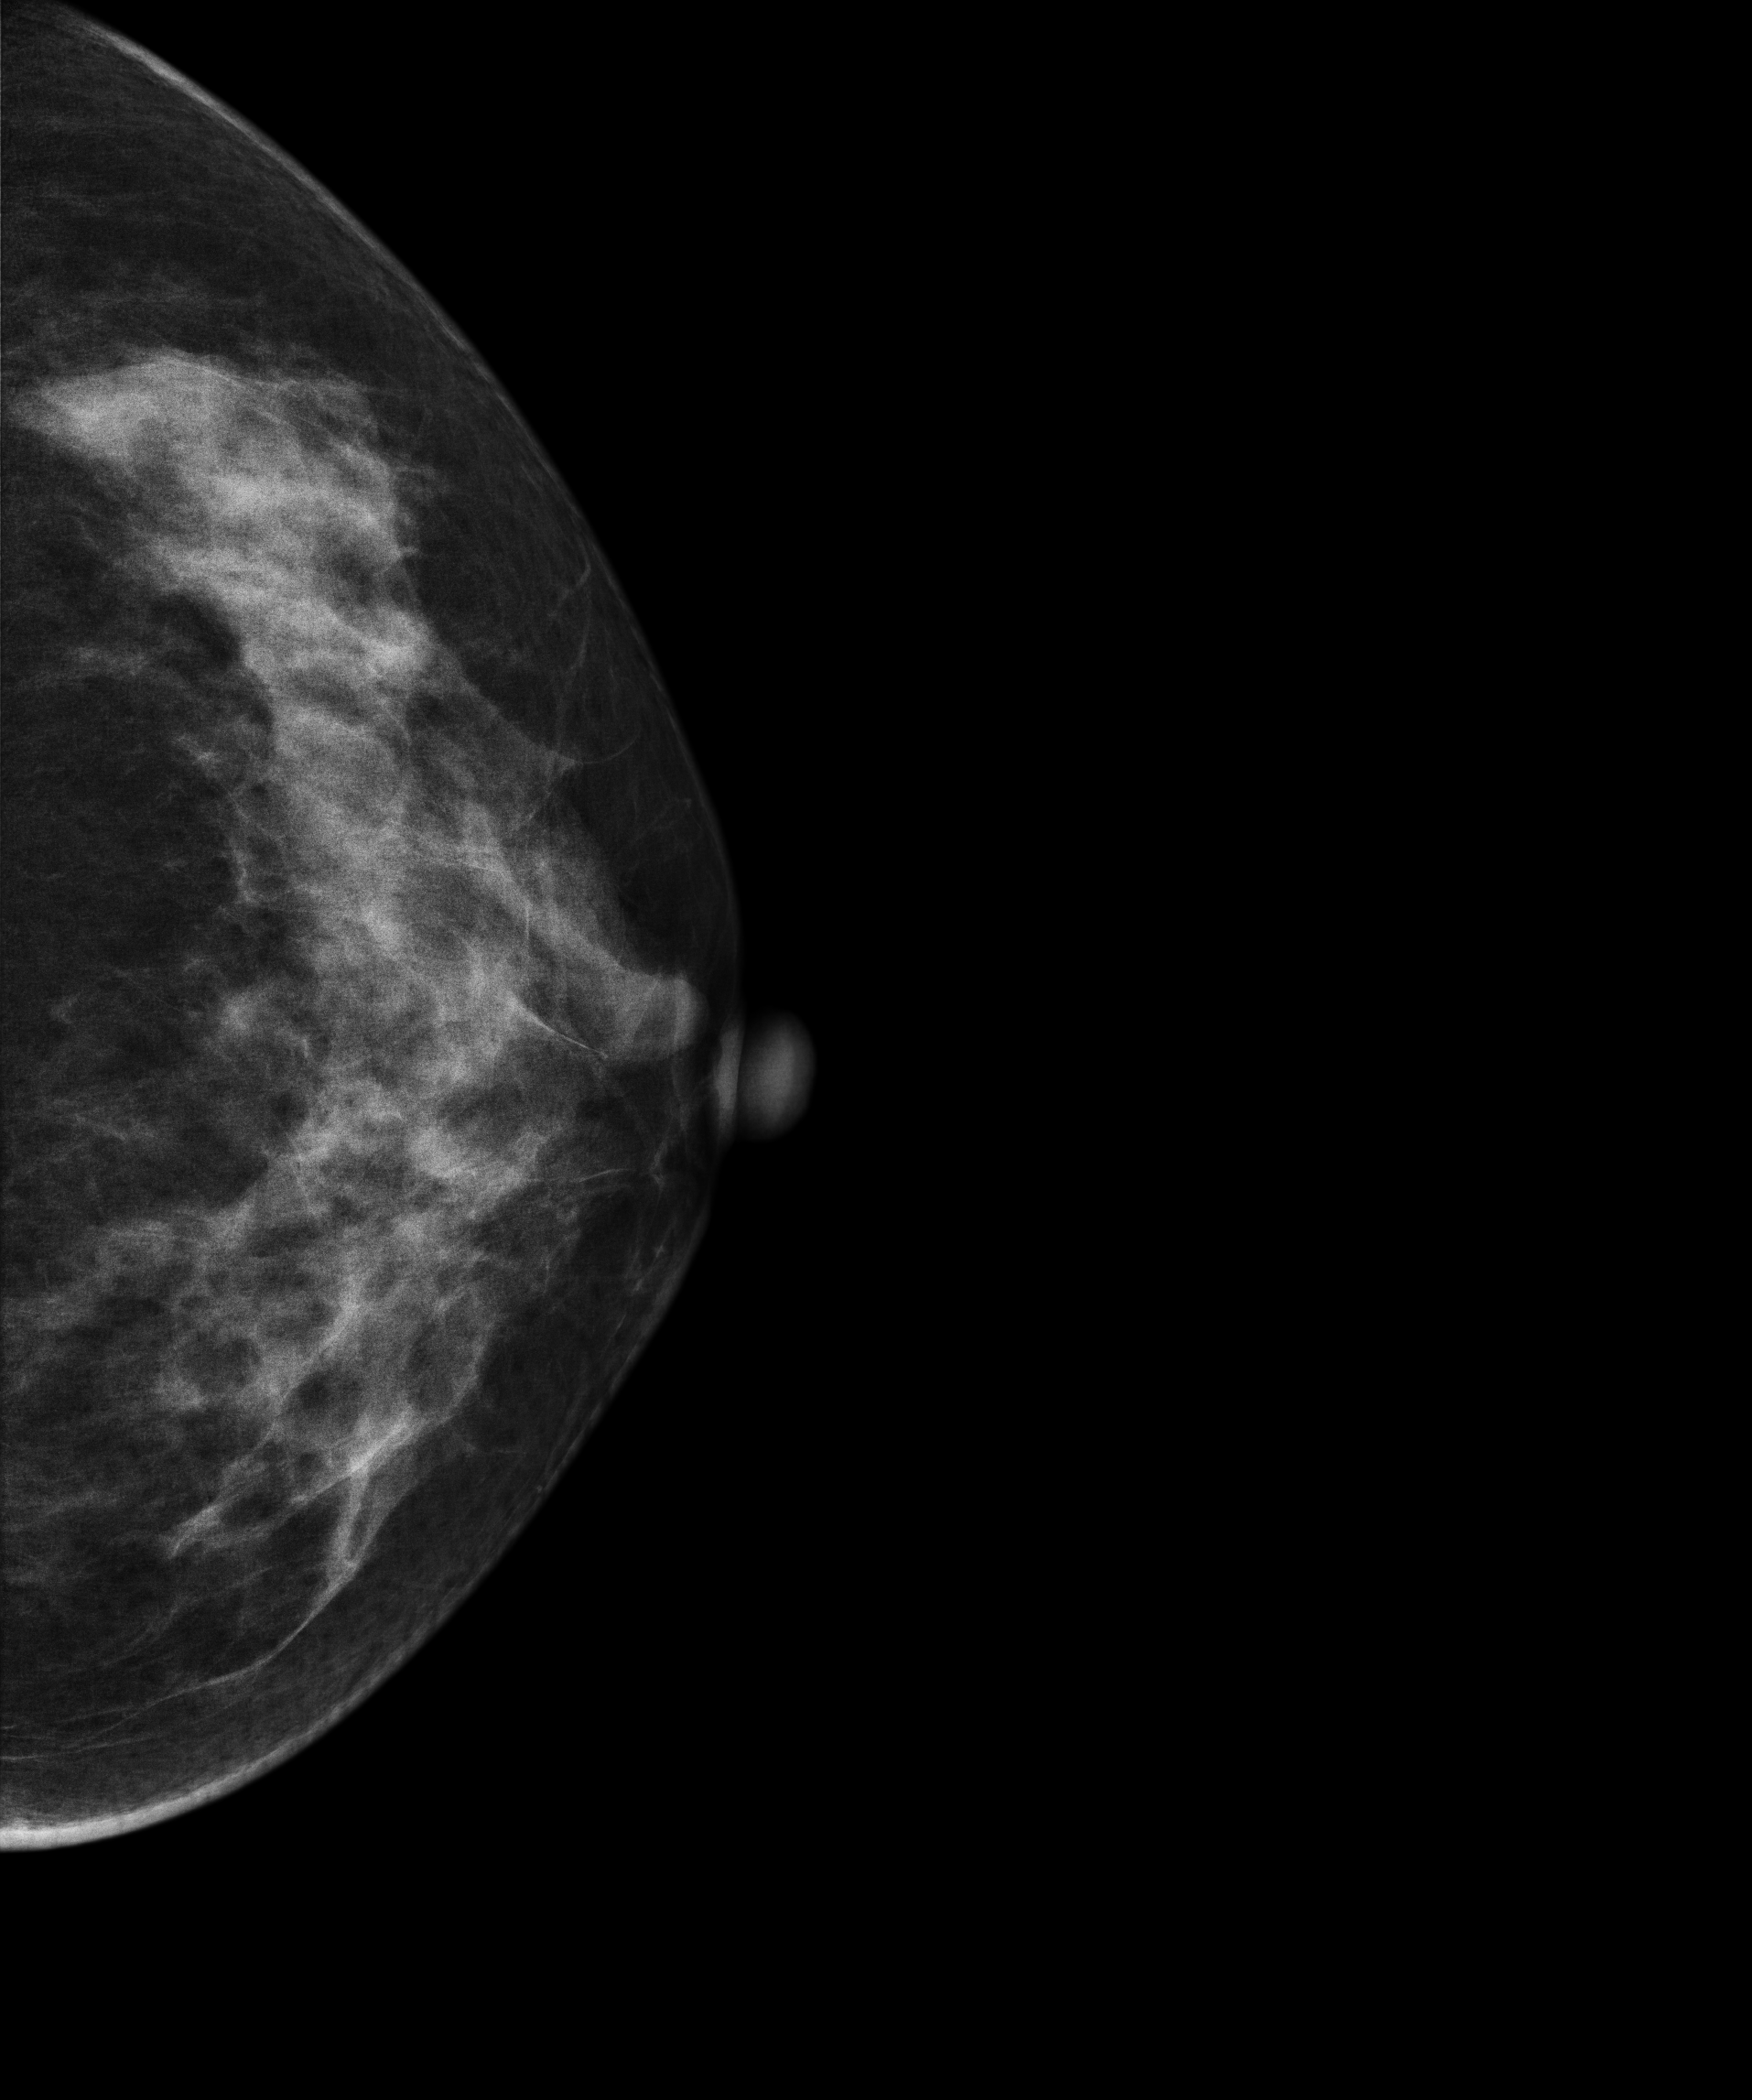
Left-breast mammogram, cranio-caudal. Patient age 46.
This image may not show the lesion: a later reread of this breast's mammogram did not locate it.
This breast has a mass, biopsy-confirmed benign.